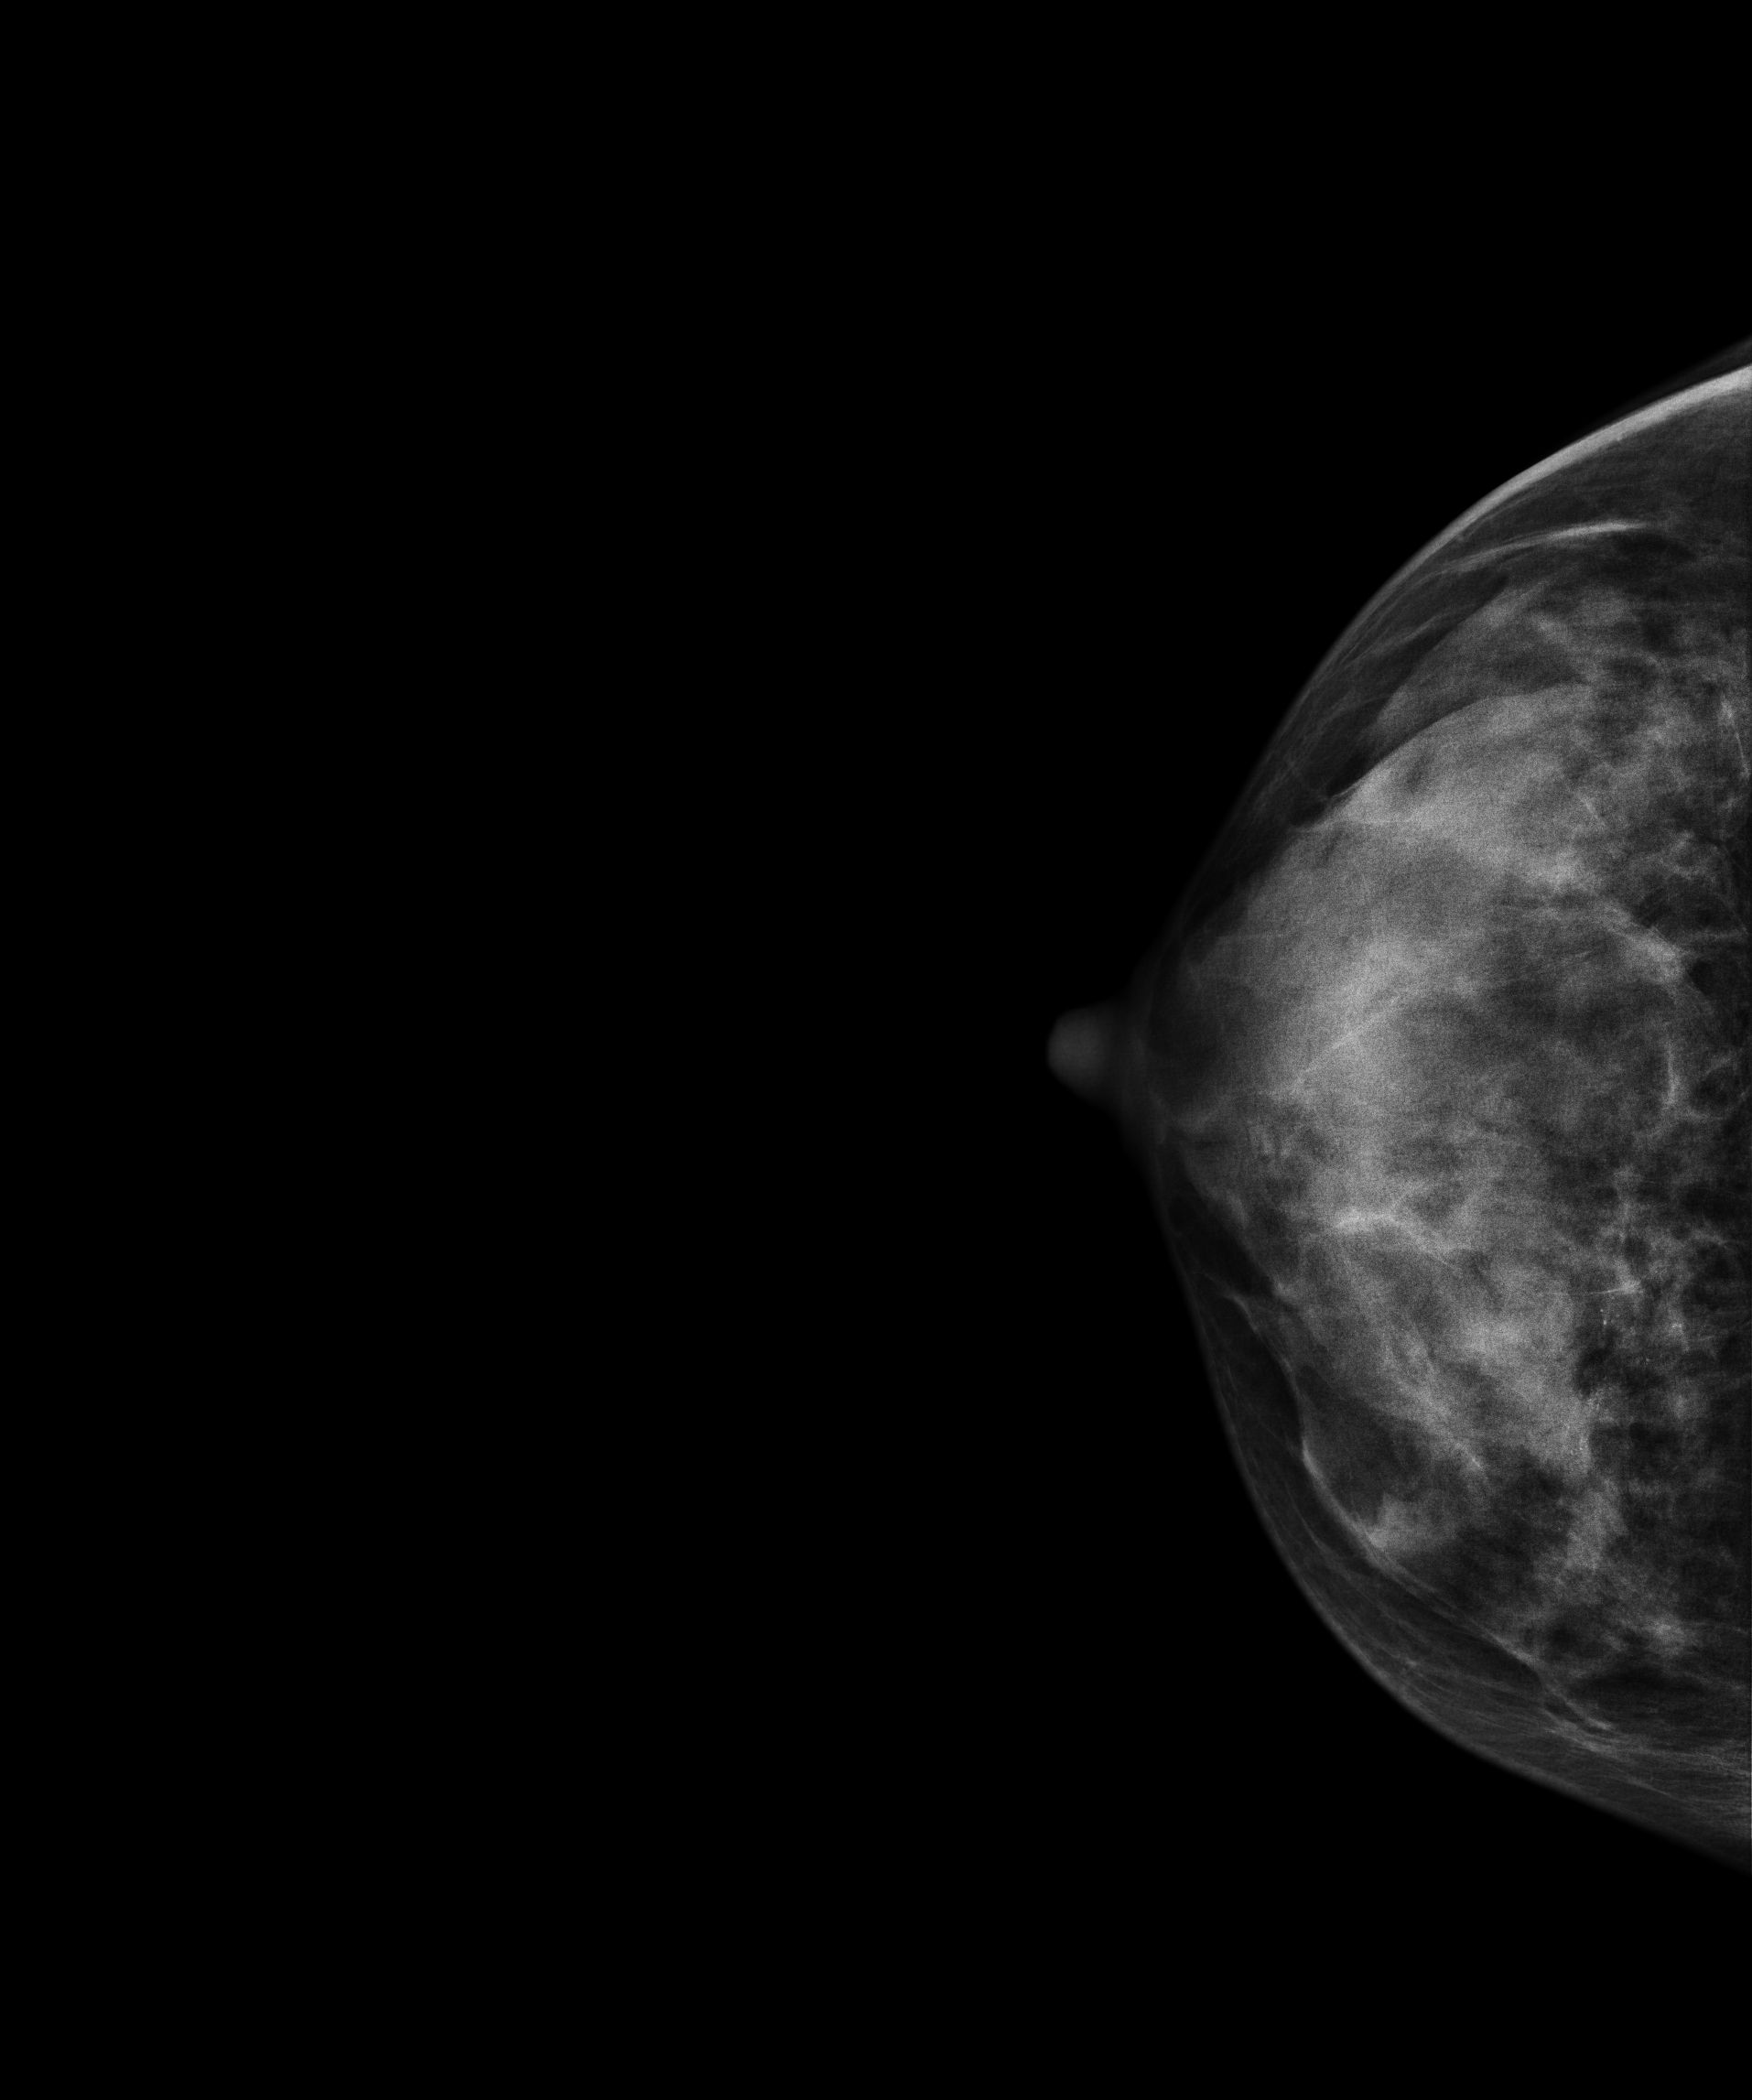
Right-breast mammogram, CC. Patient age 34.
This breast has a mass and calcifications, pathology-confirmed malignant. Molecular subtype: luminal B.